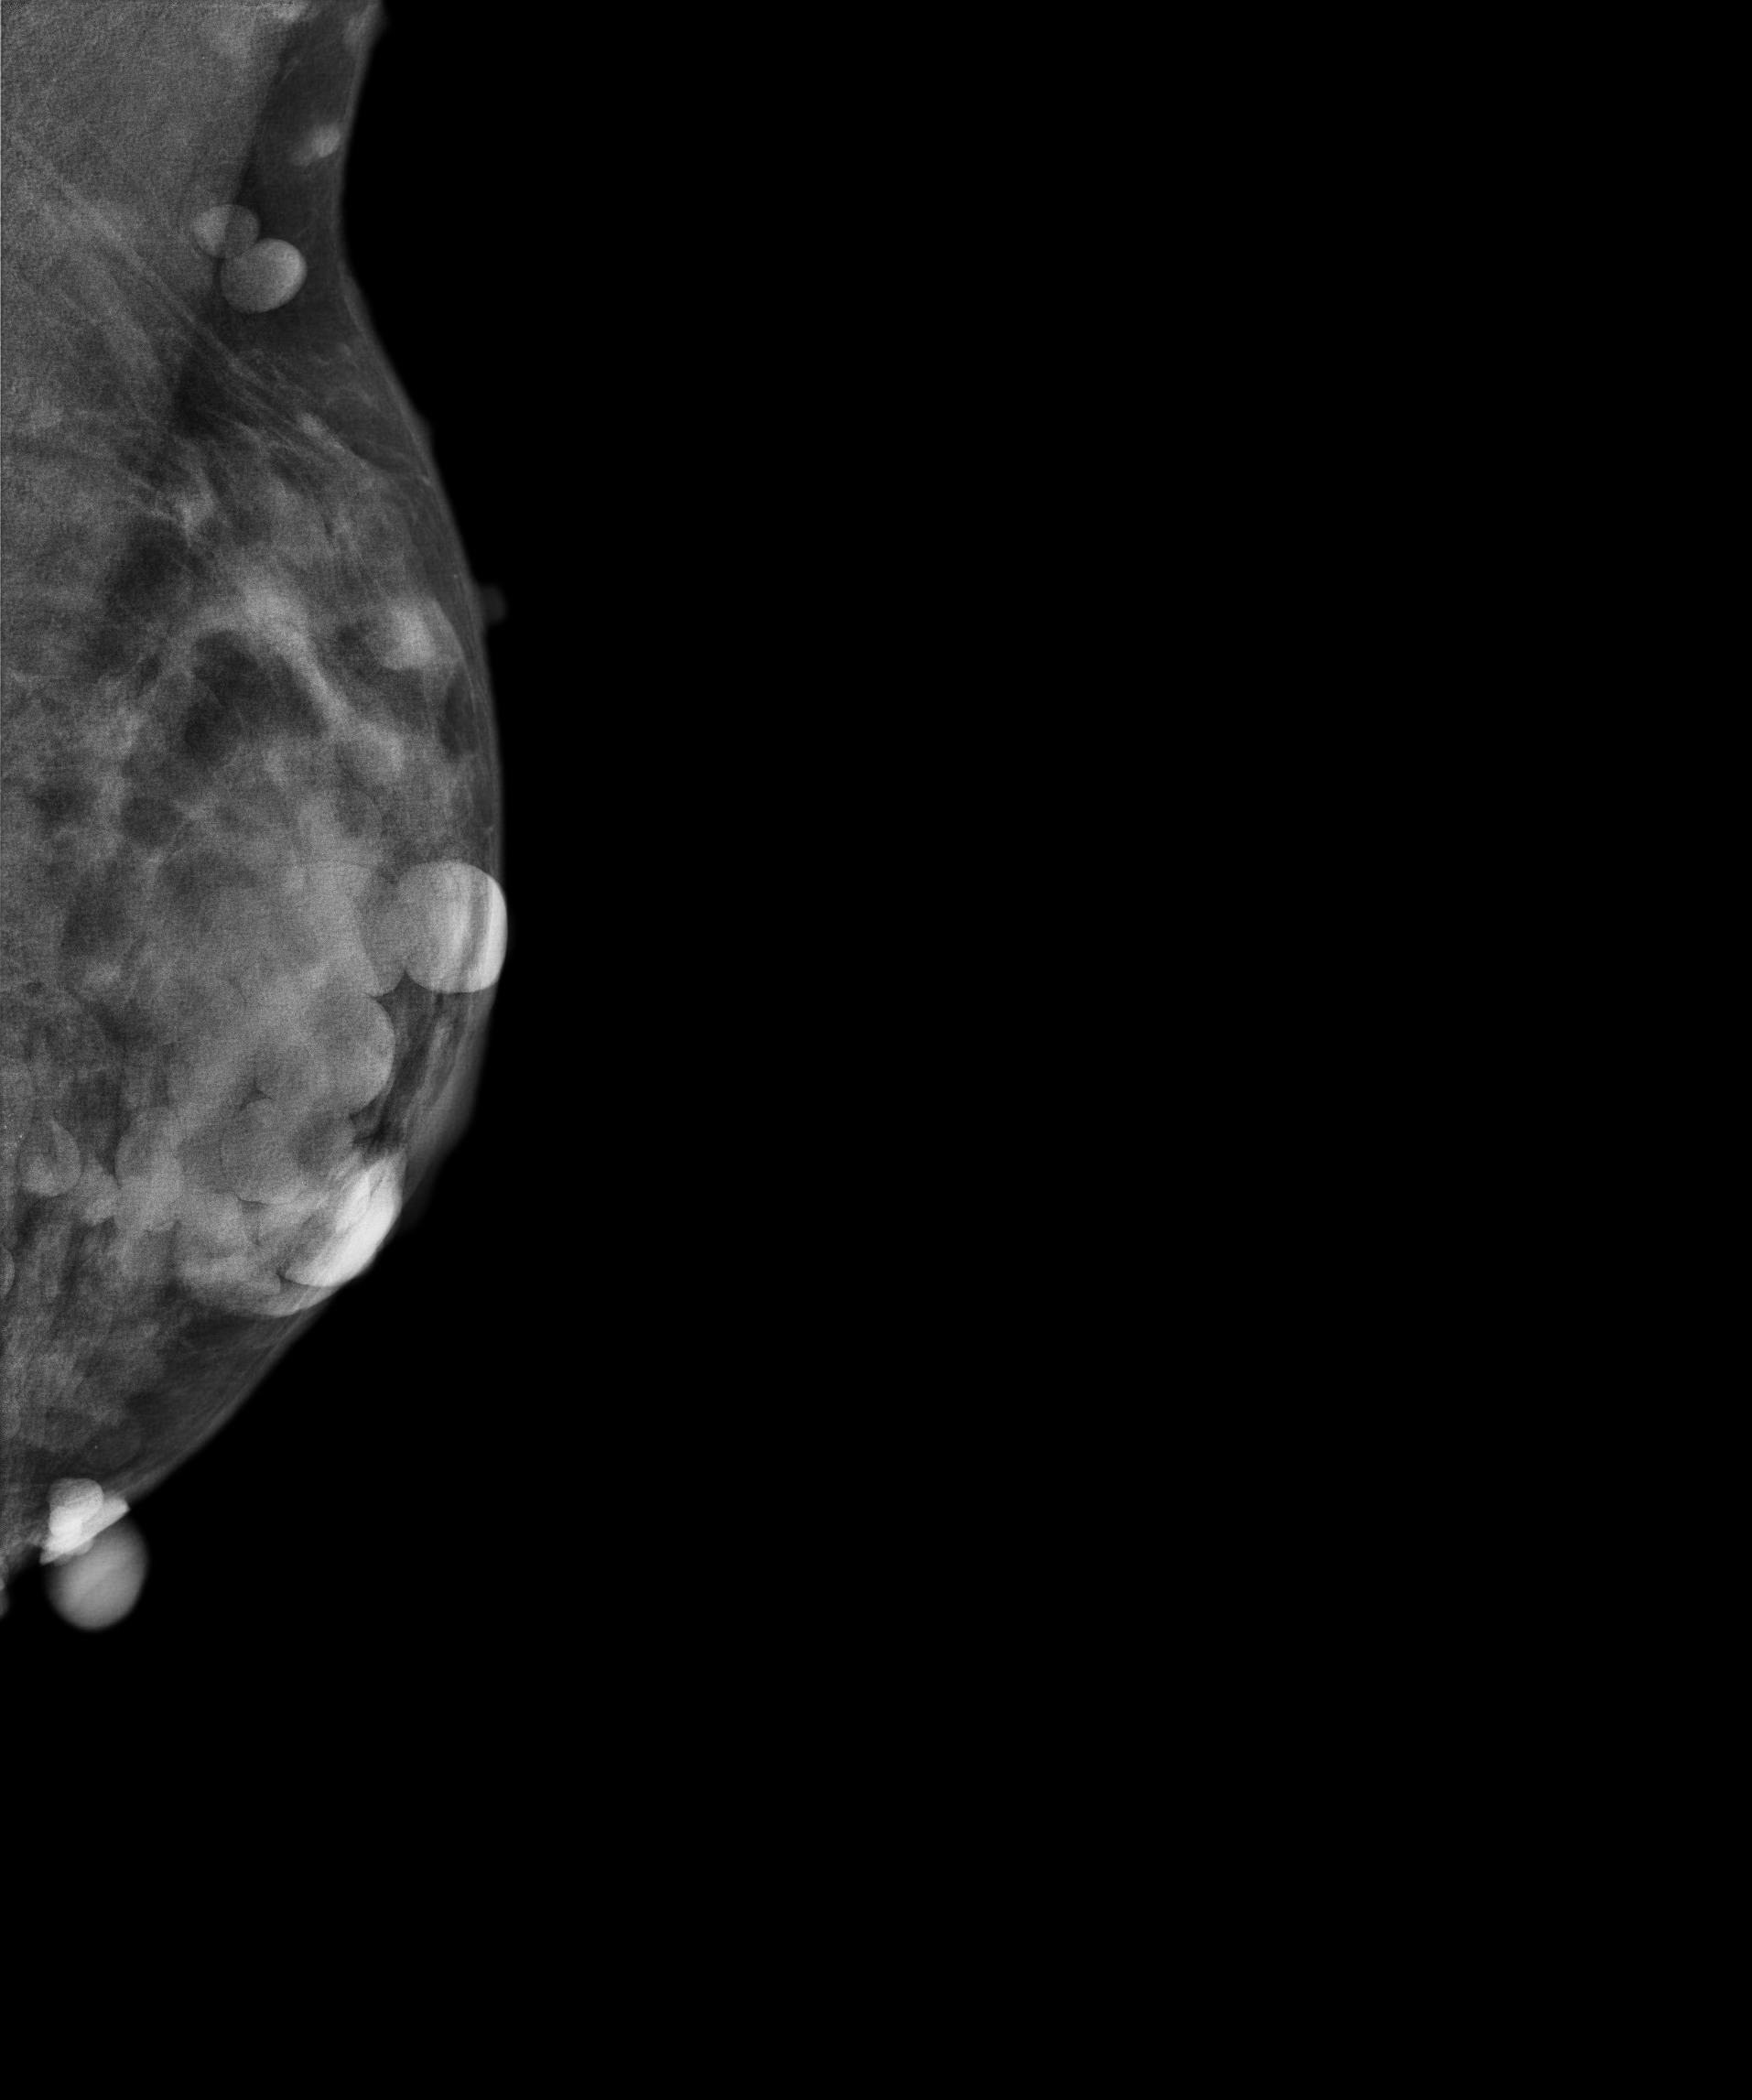
MLO mammogram of the left breast. Patient age 47.
This breast has calcifications, biopsy-proven malignant. Molecular subtype: luminal A.